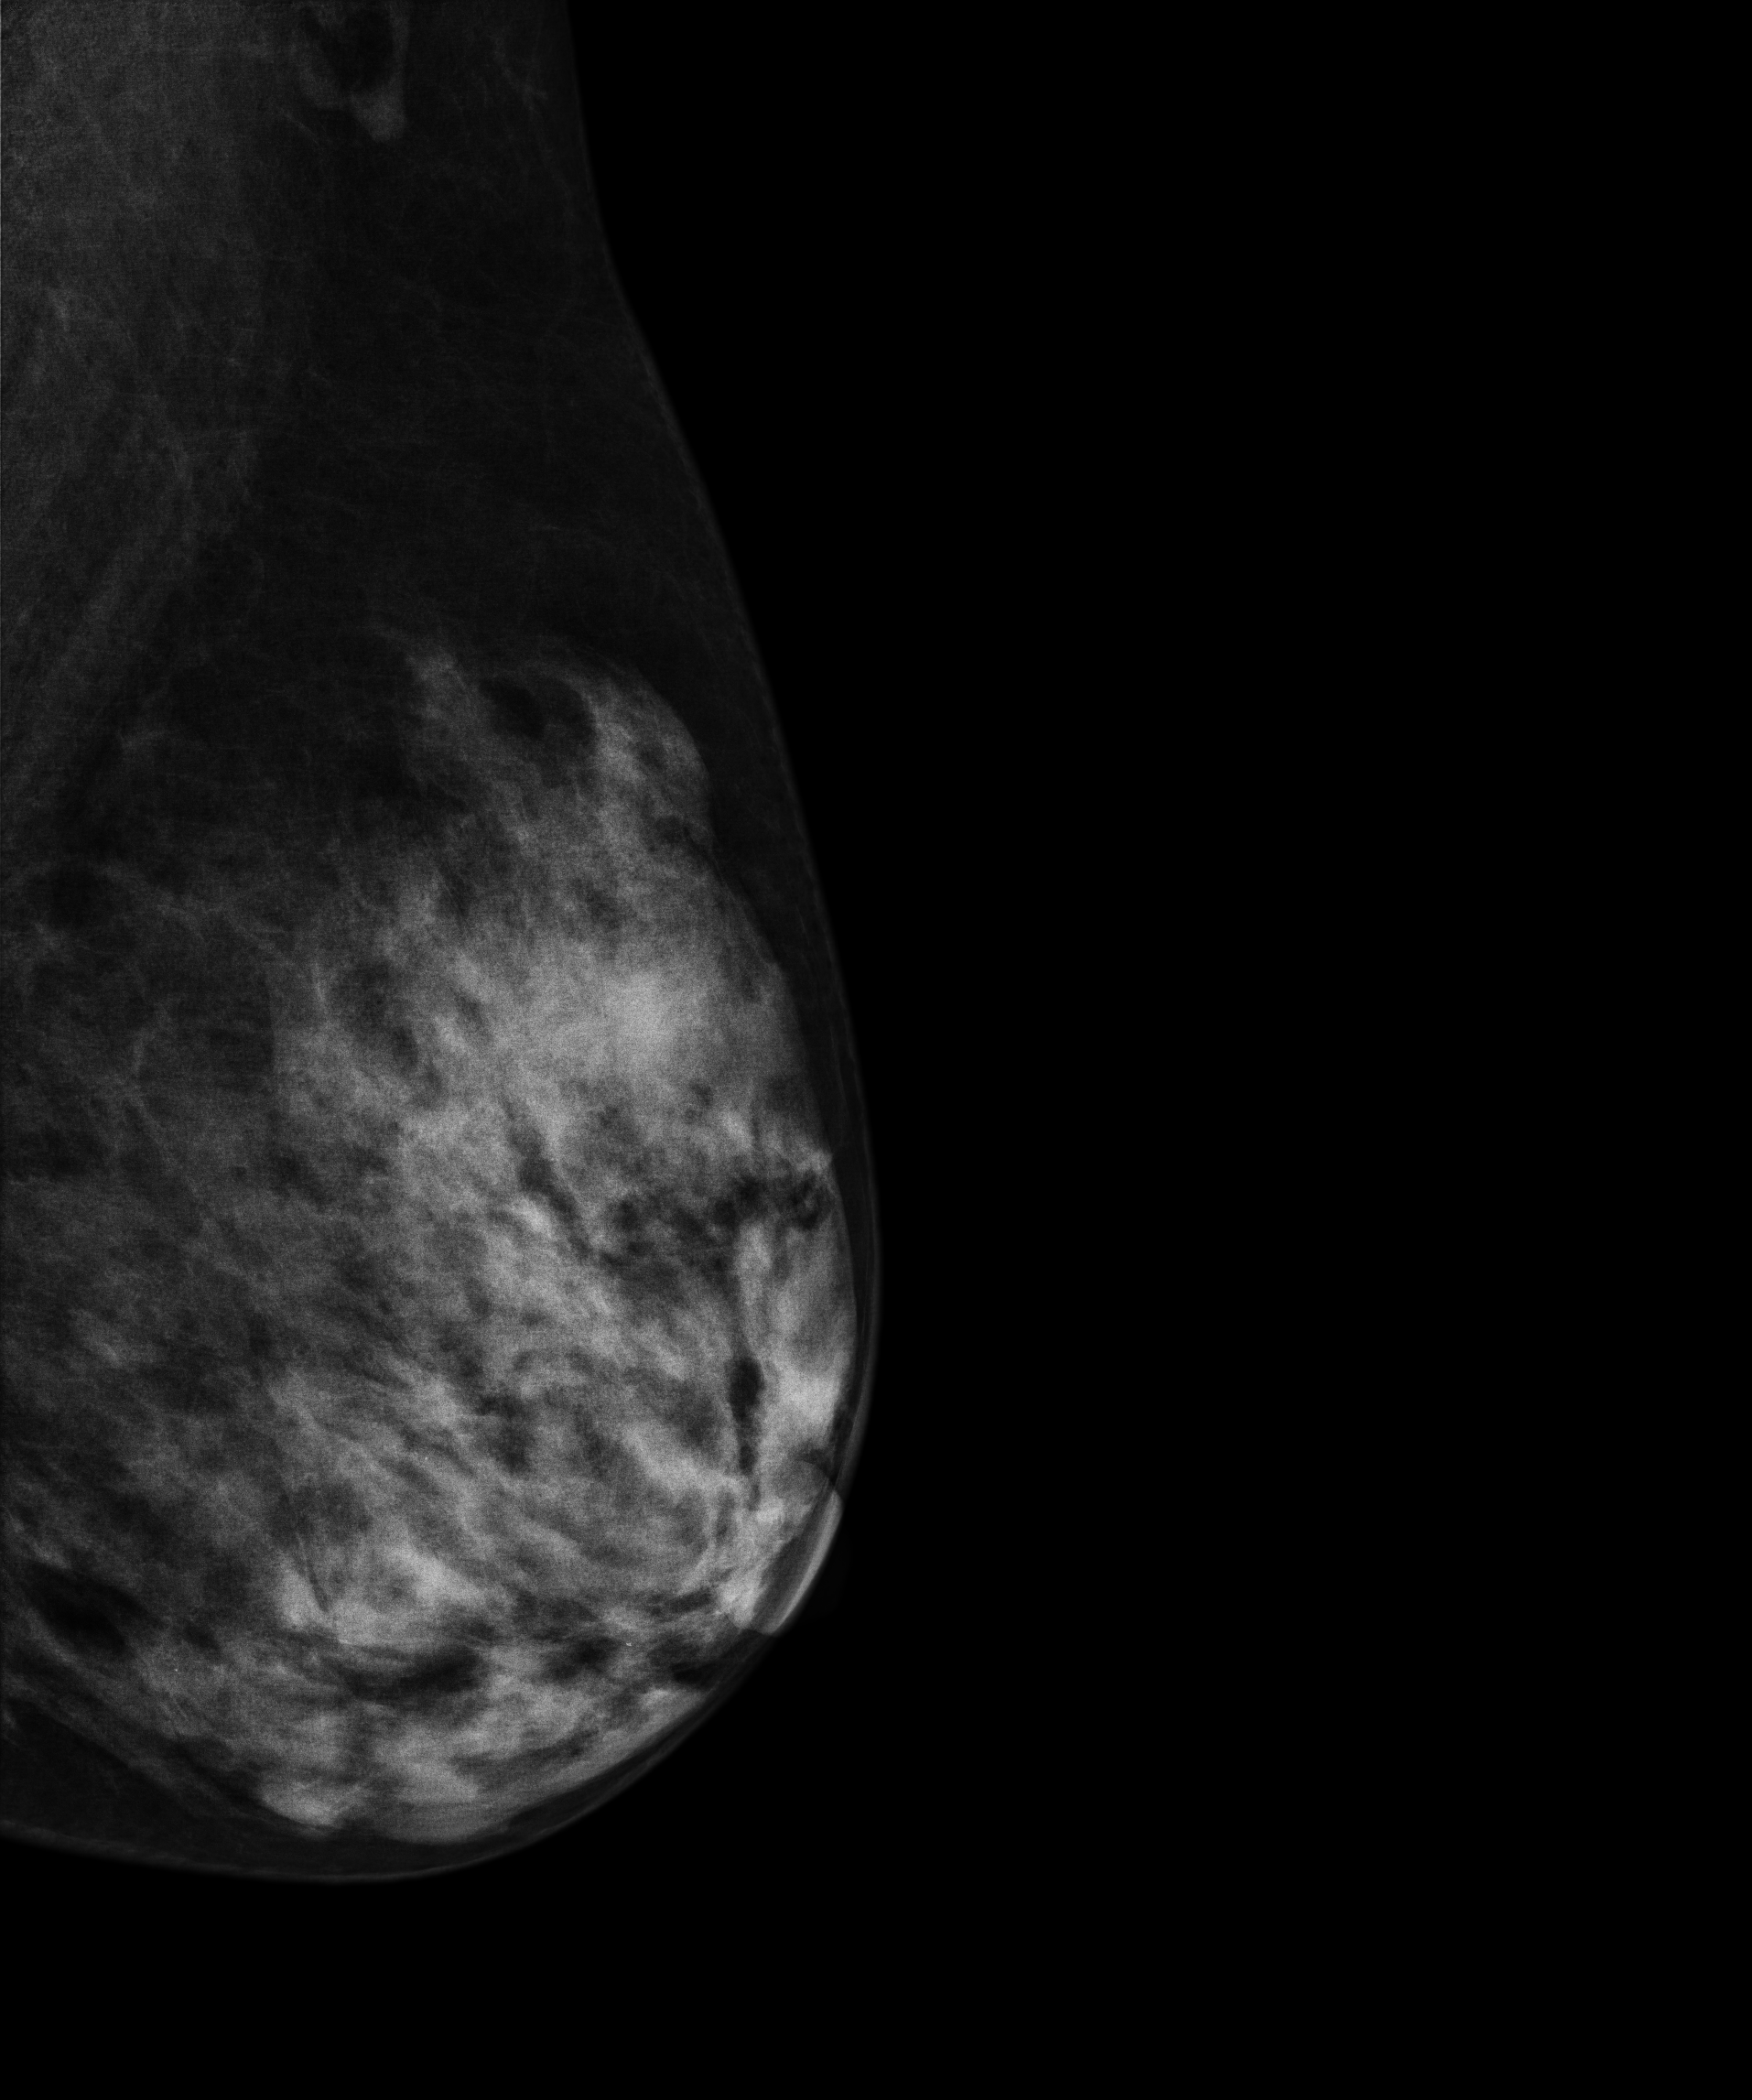
Mammogram, left breast, medio-lateral oblique view. 61-year-old patient.
Contralateral breast — no documented abnormality on this side.